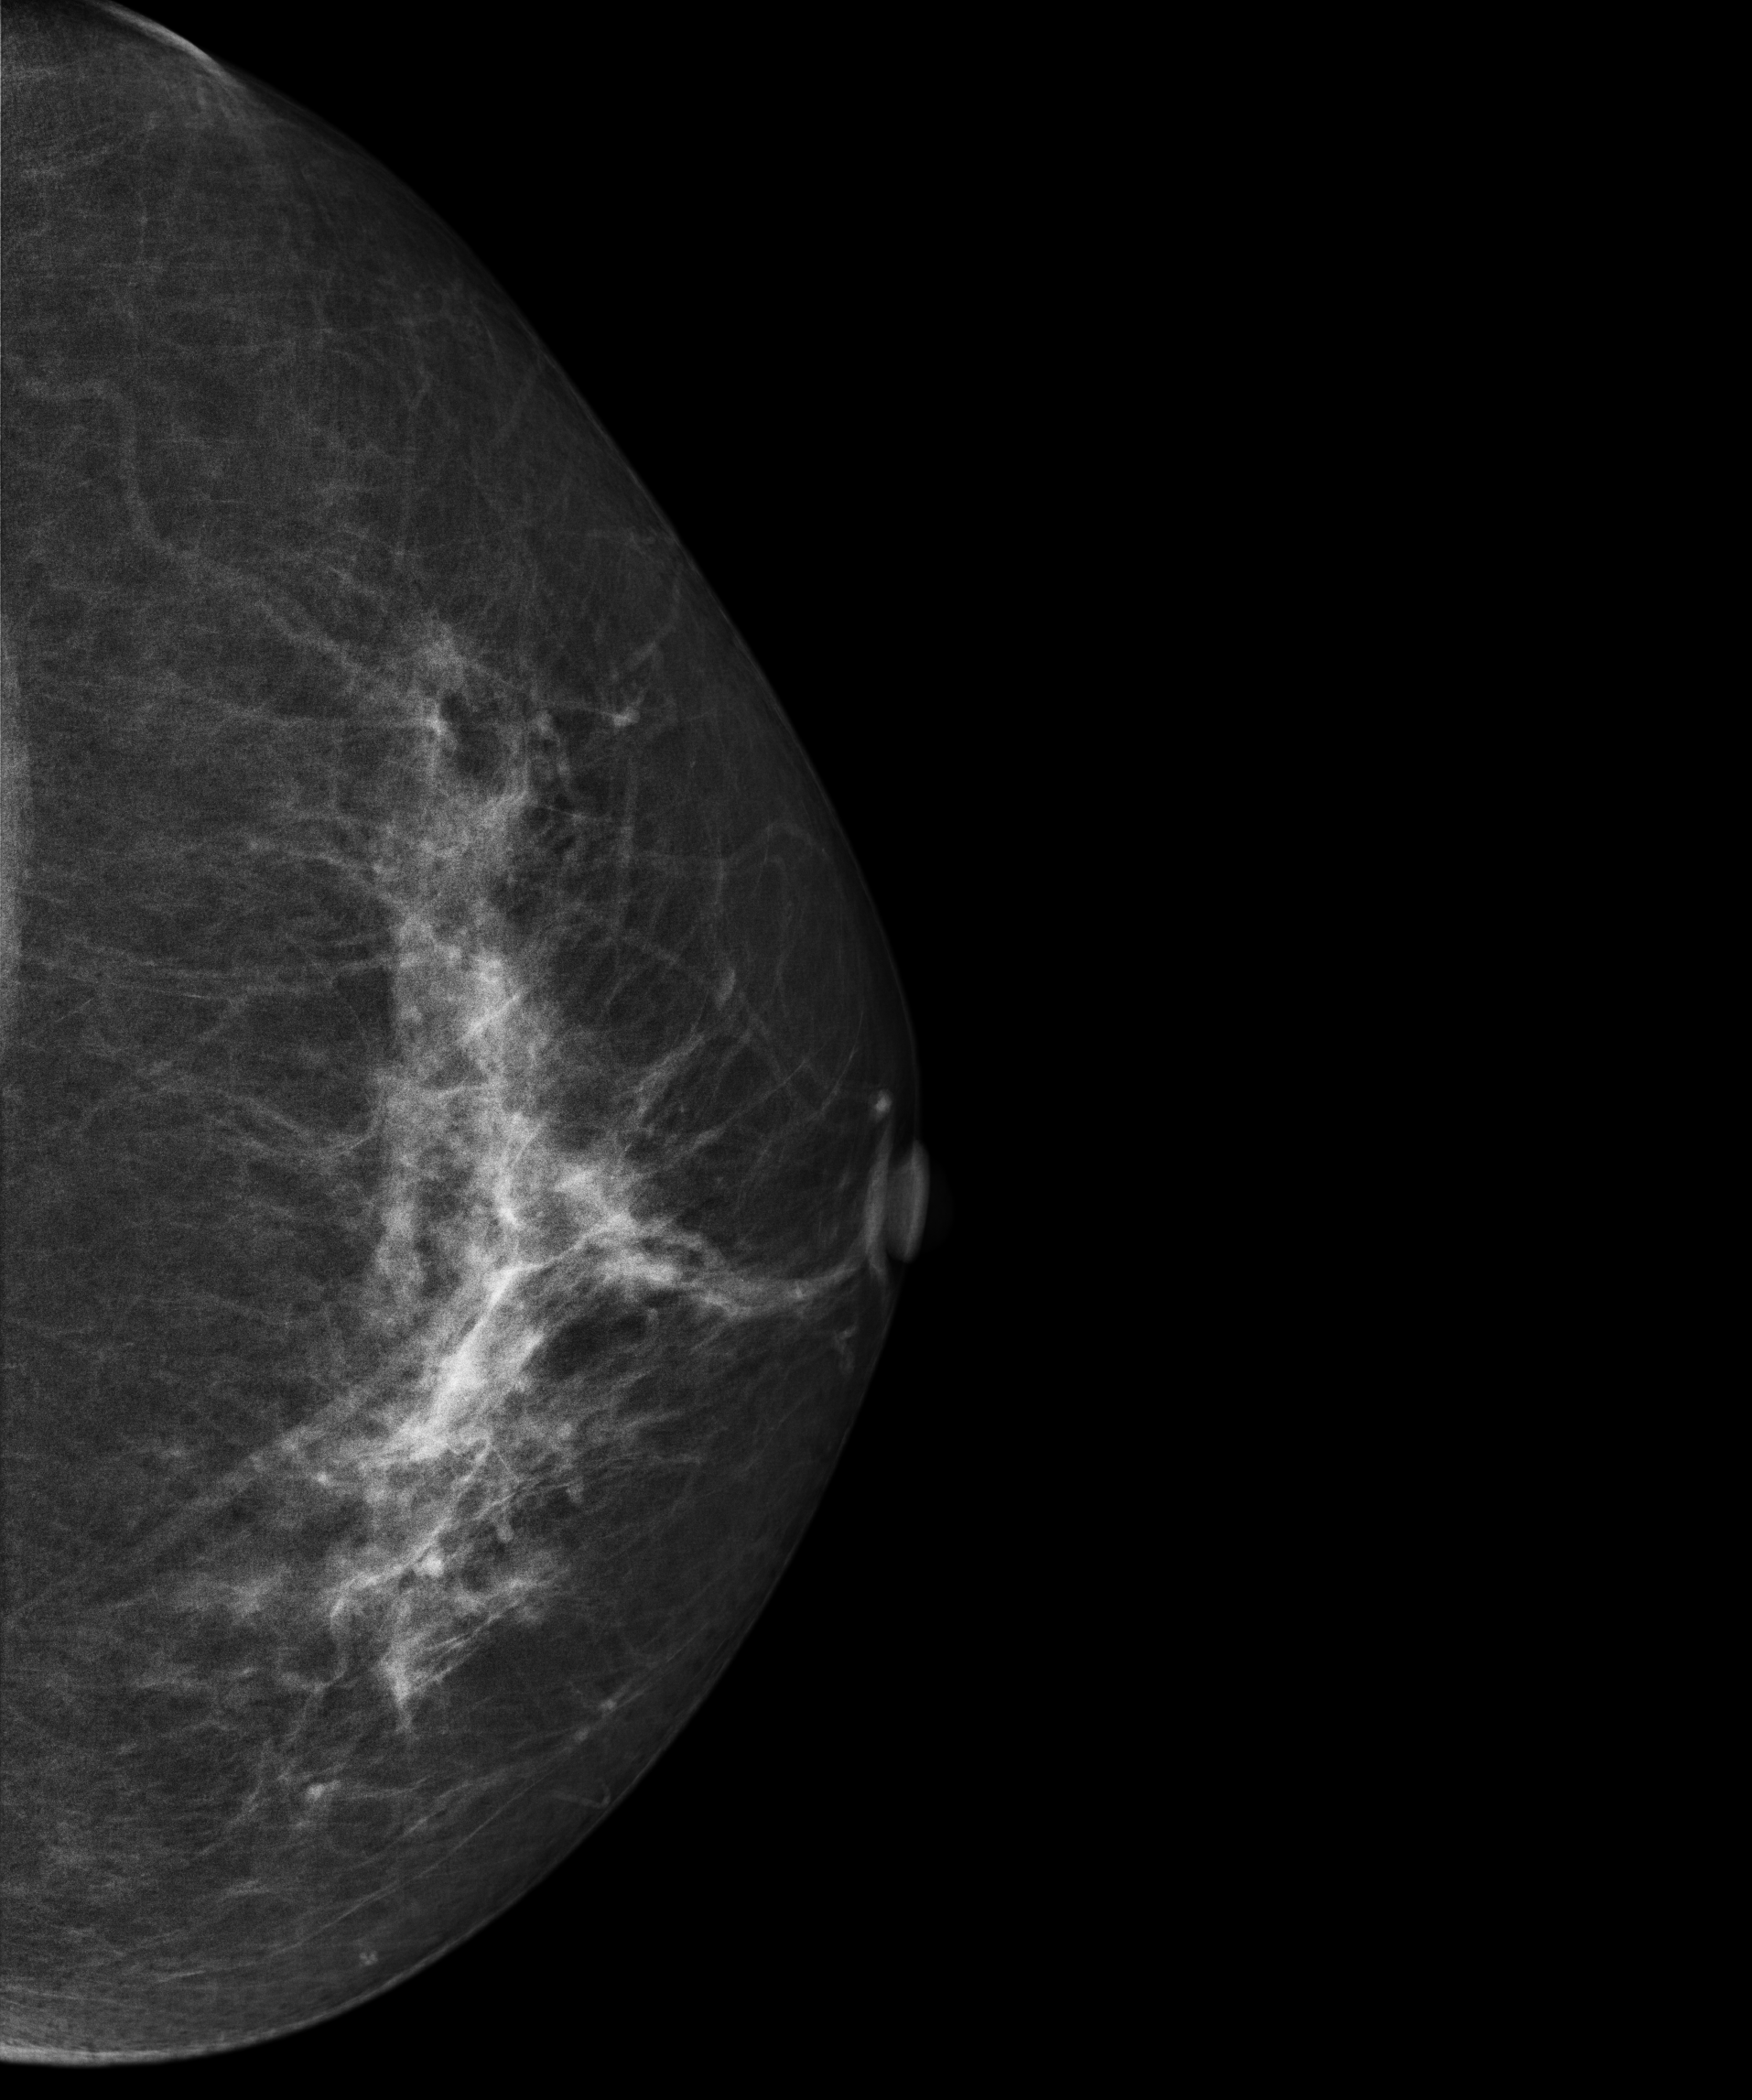
Cranio-caudal mammogram of the left breast. Patient age 51.
Contralateral breast — no documented abnormality on this side.